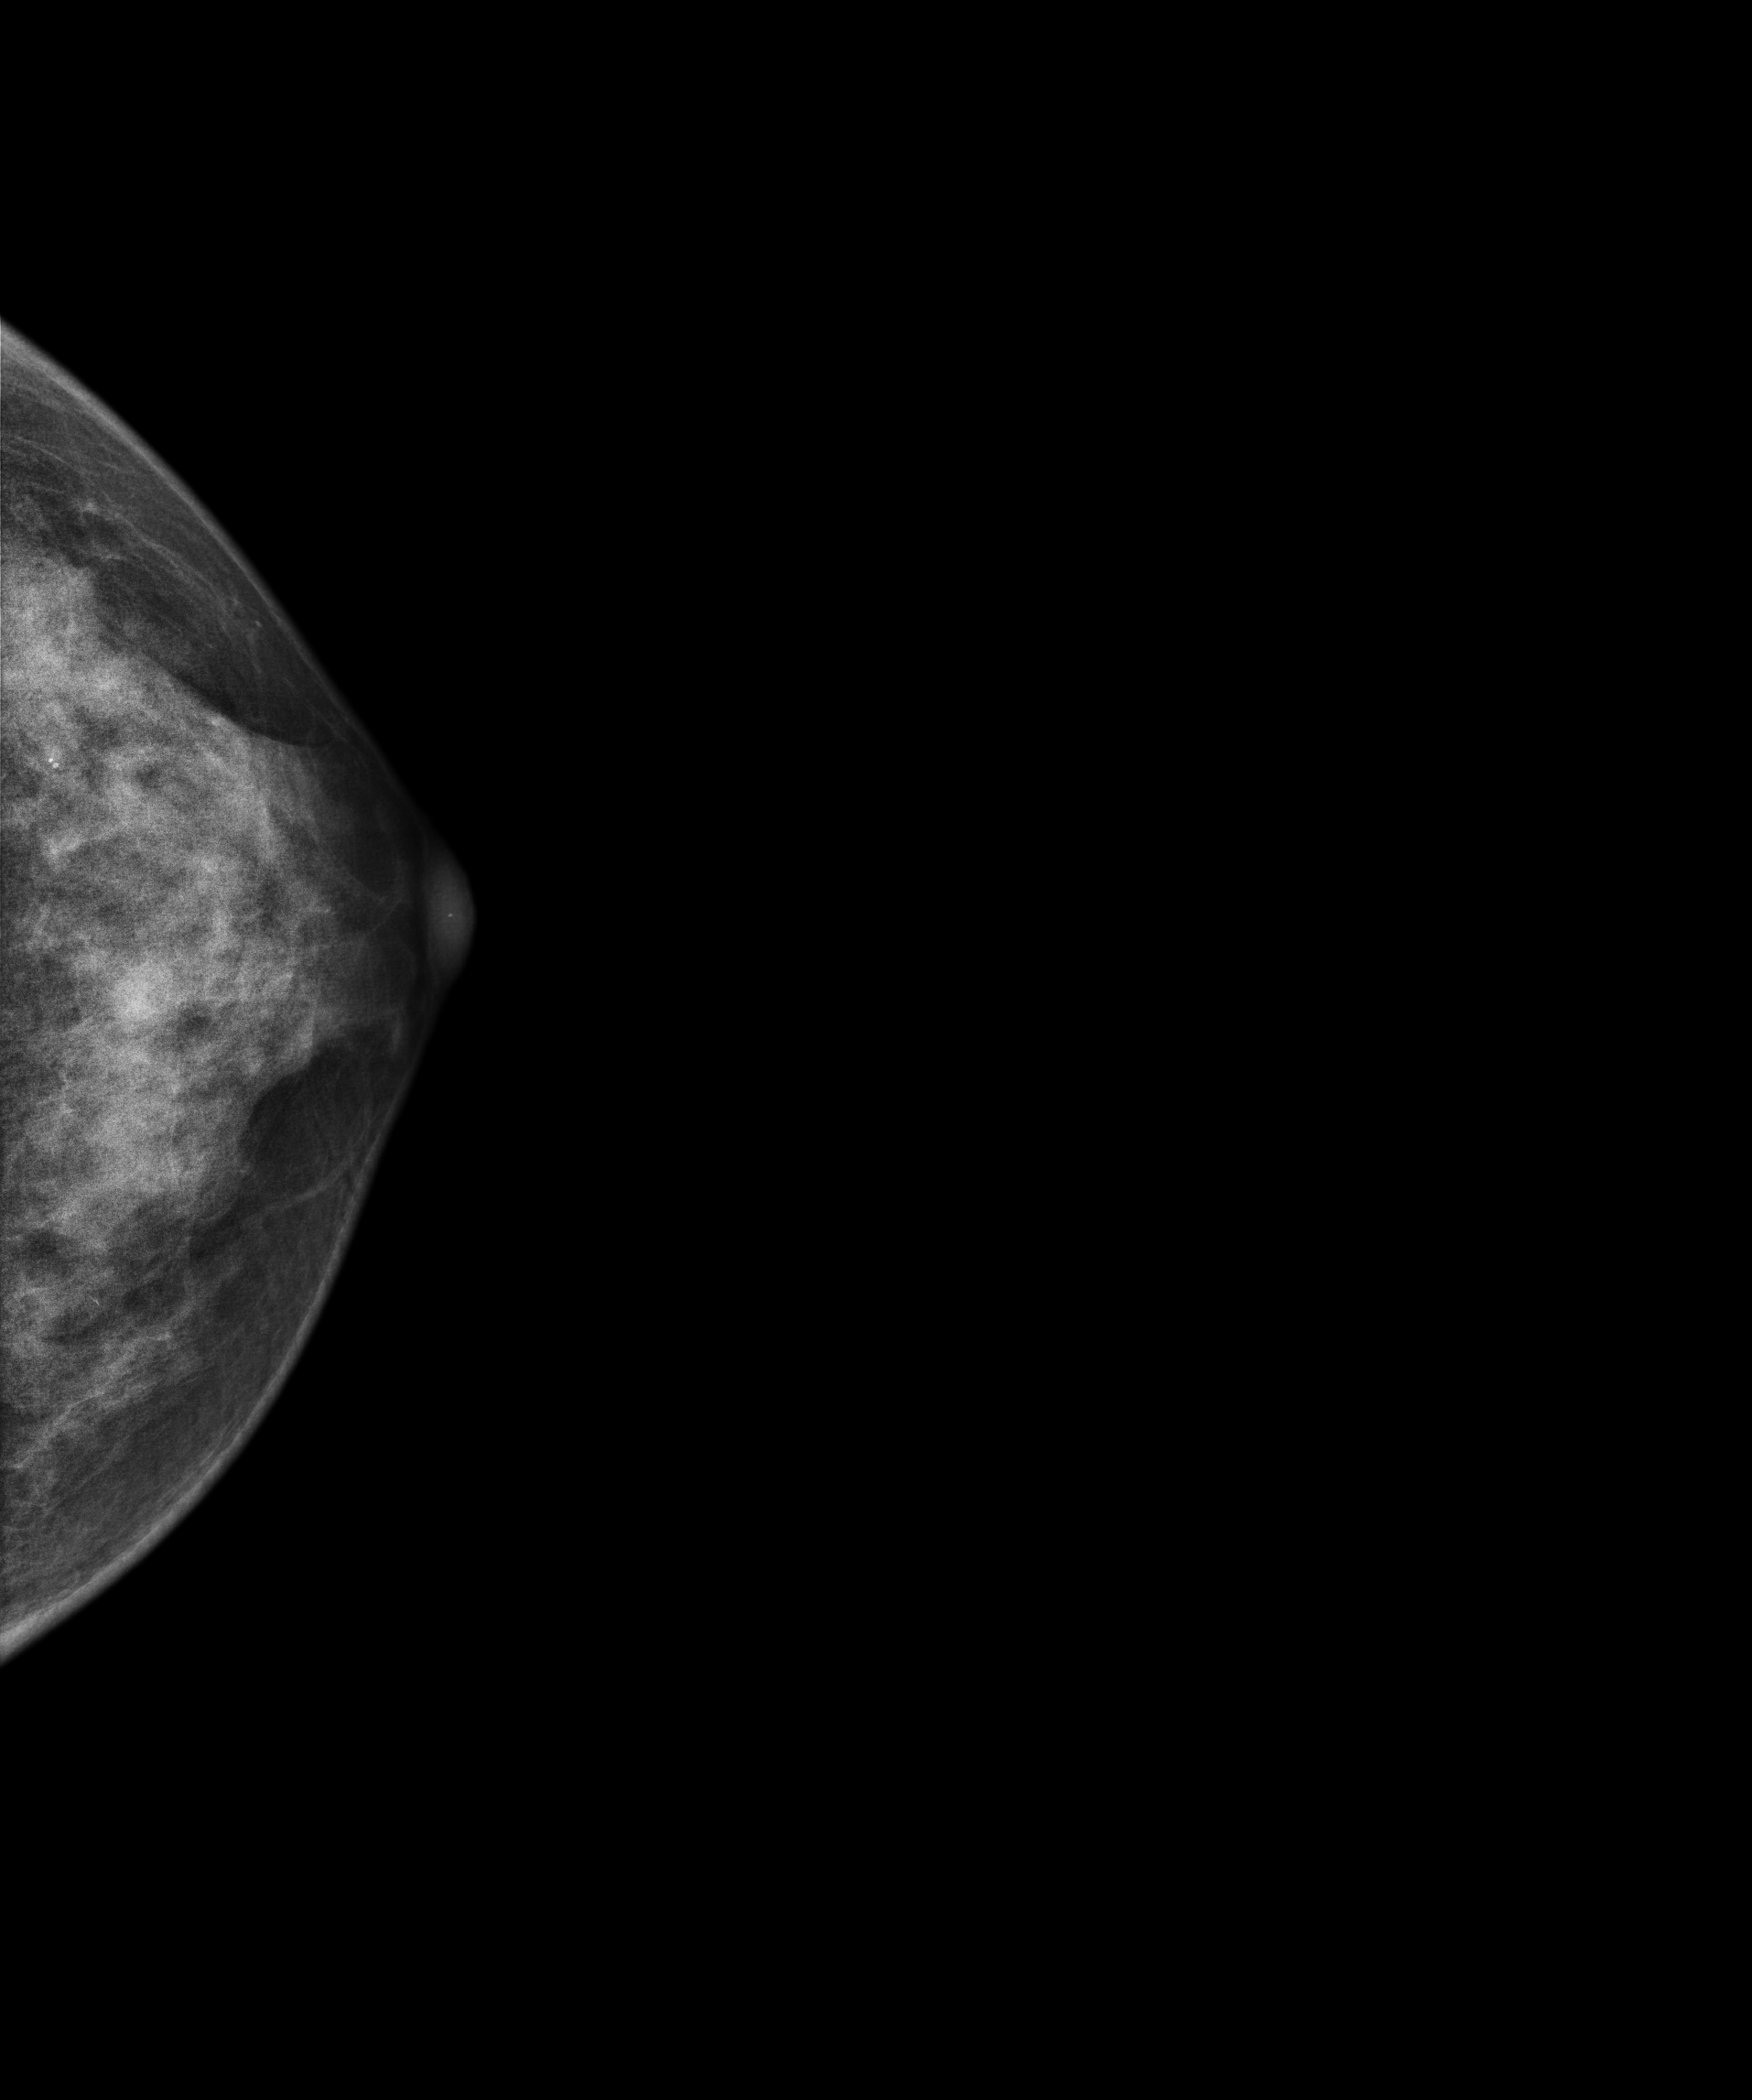
Cranio-caudal mammogram of the left breast. 42 y/o patient.
Contralateral breast — no documented abnormality on this side.